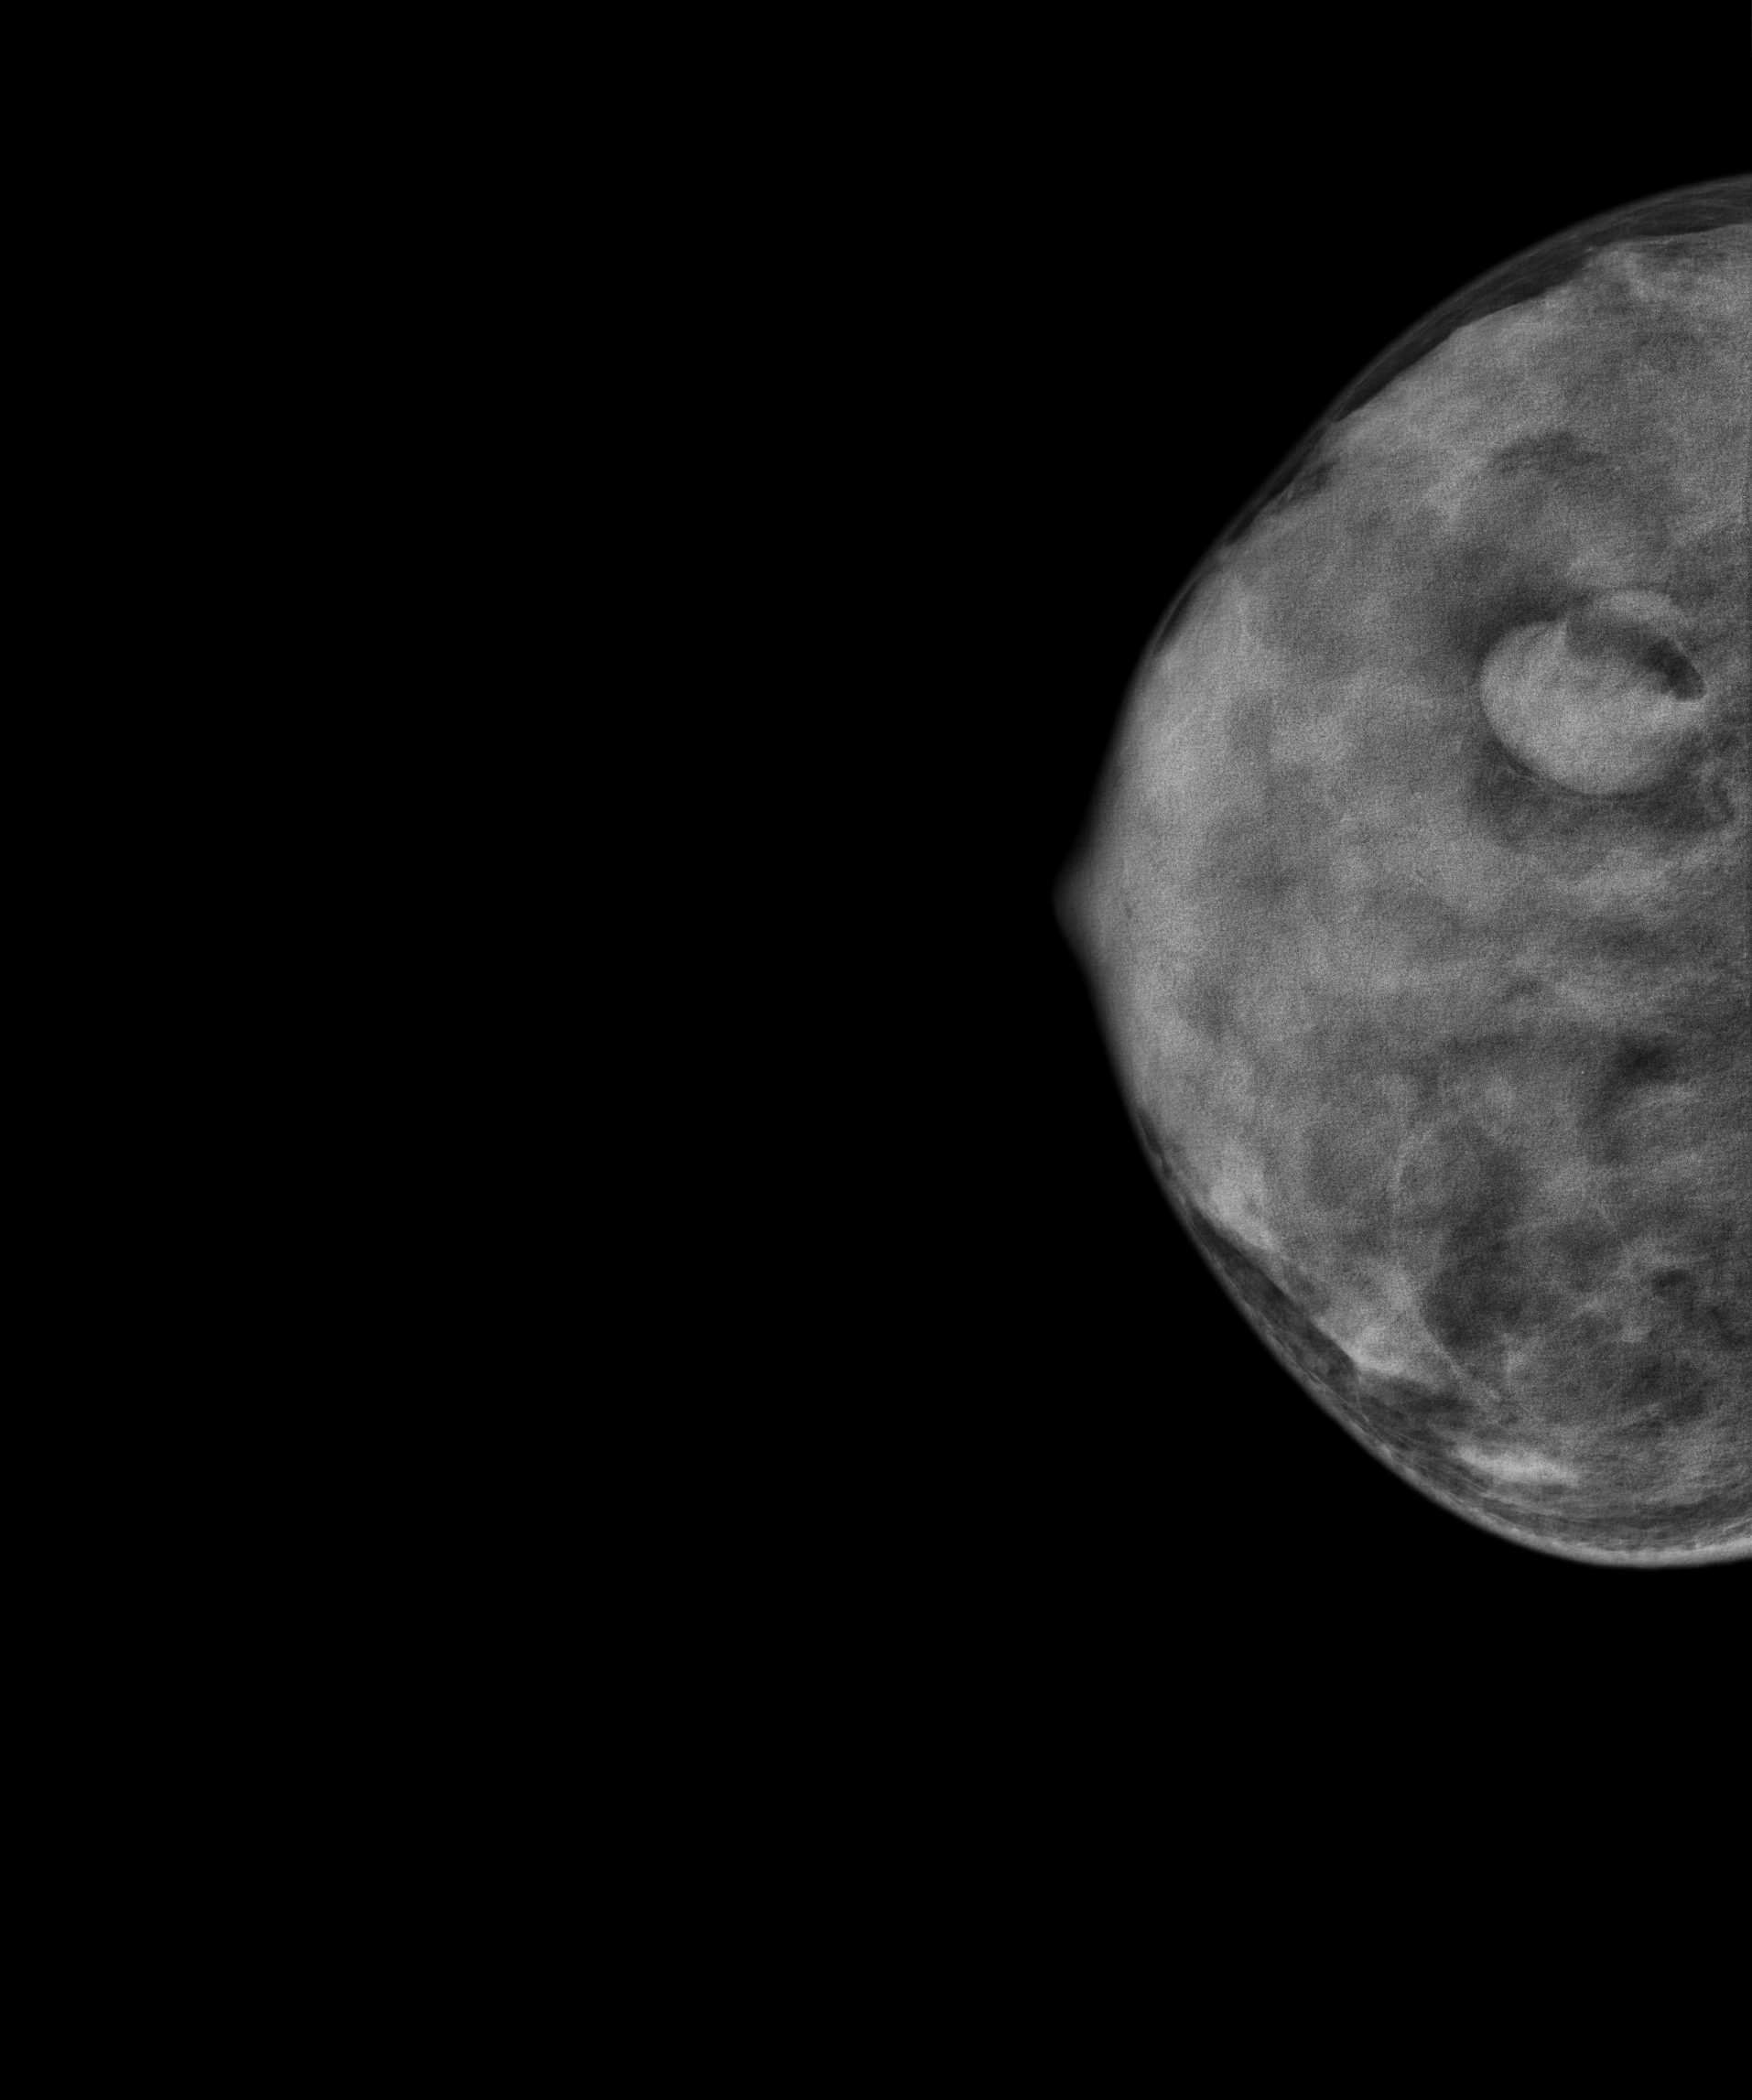
CC mammogram of the right breast. 21 y/o patient.
This breast has a mass, histologically confirmed benign.